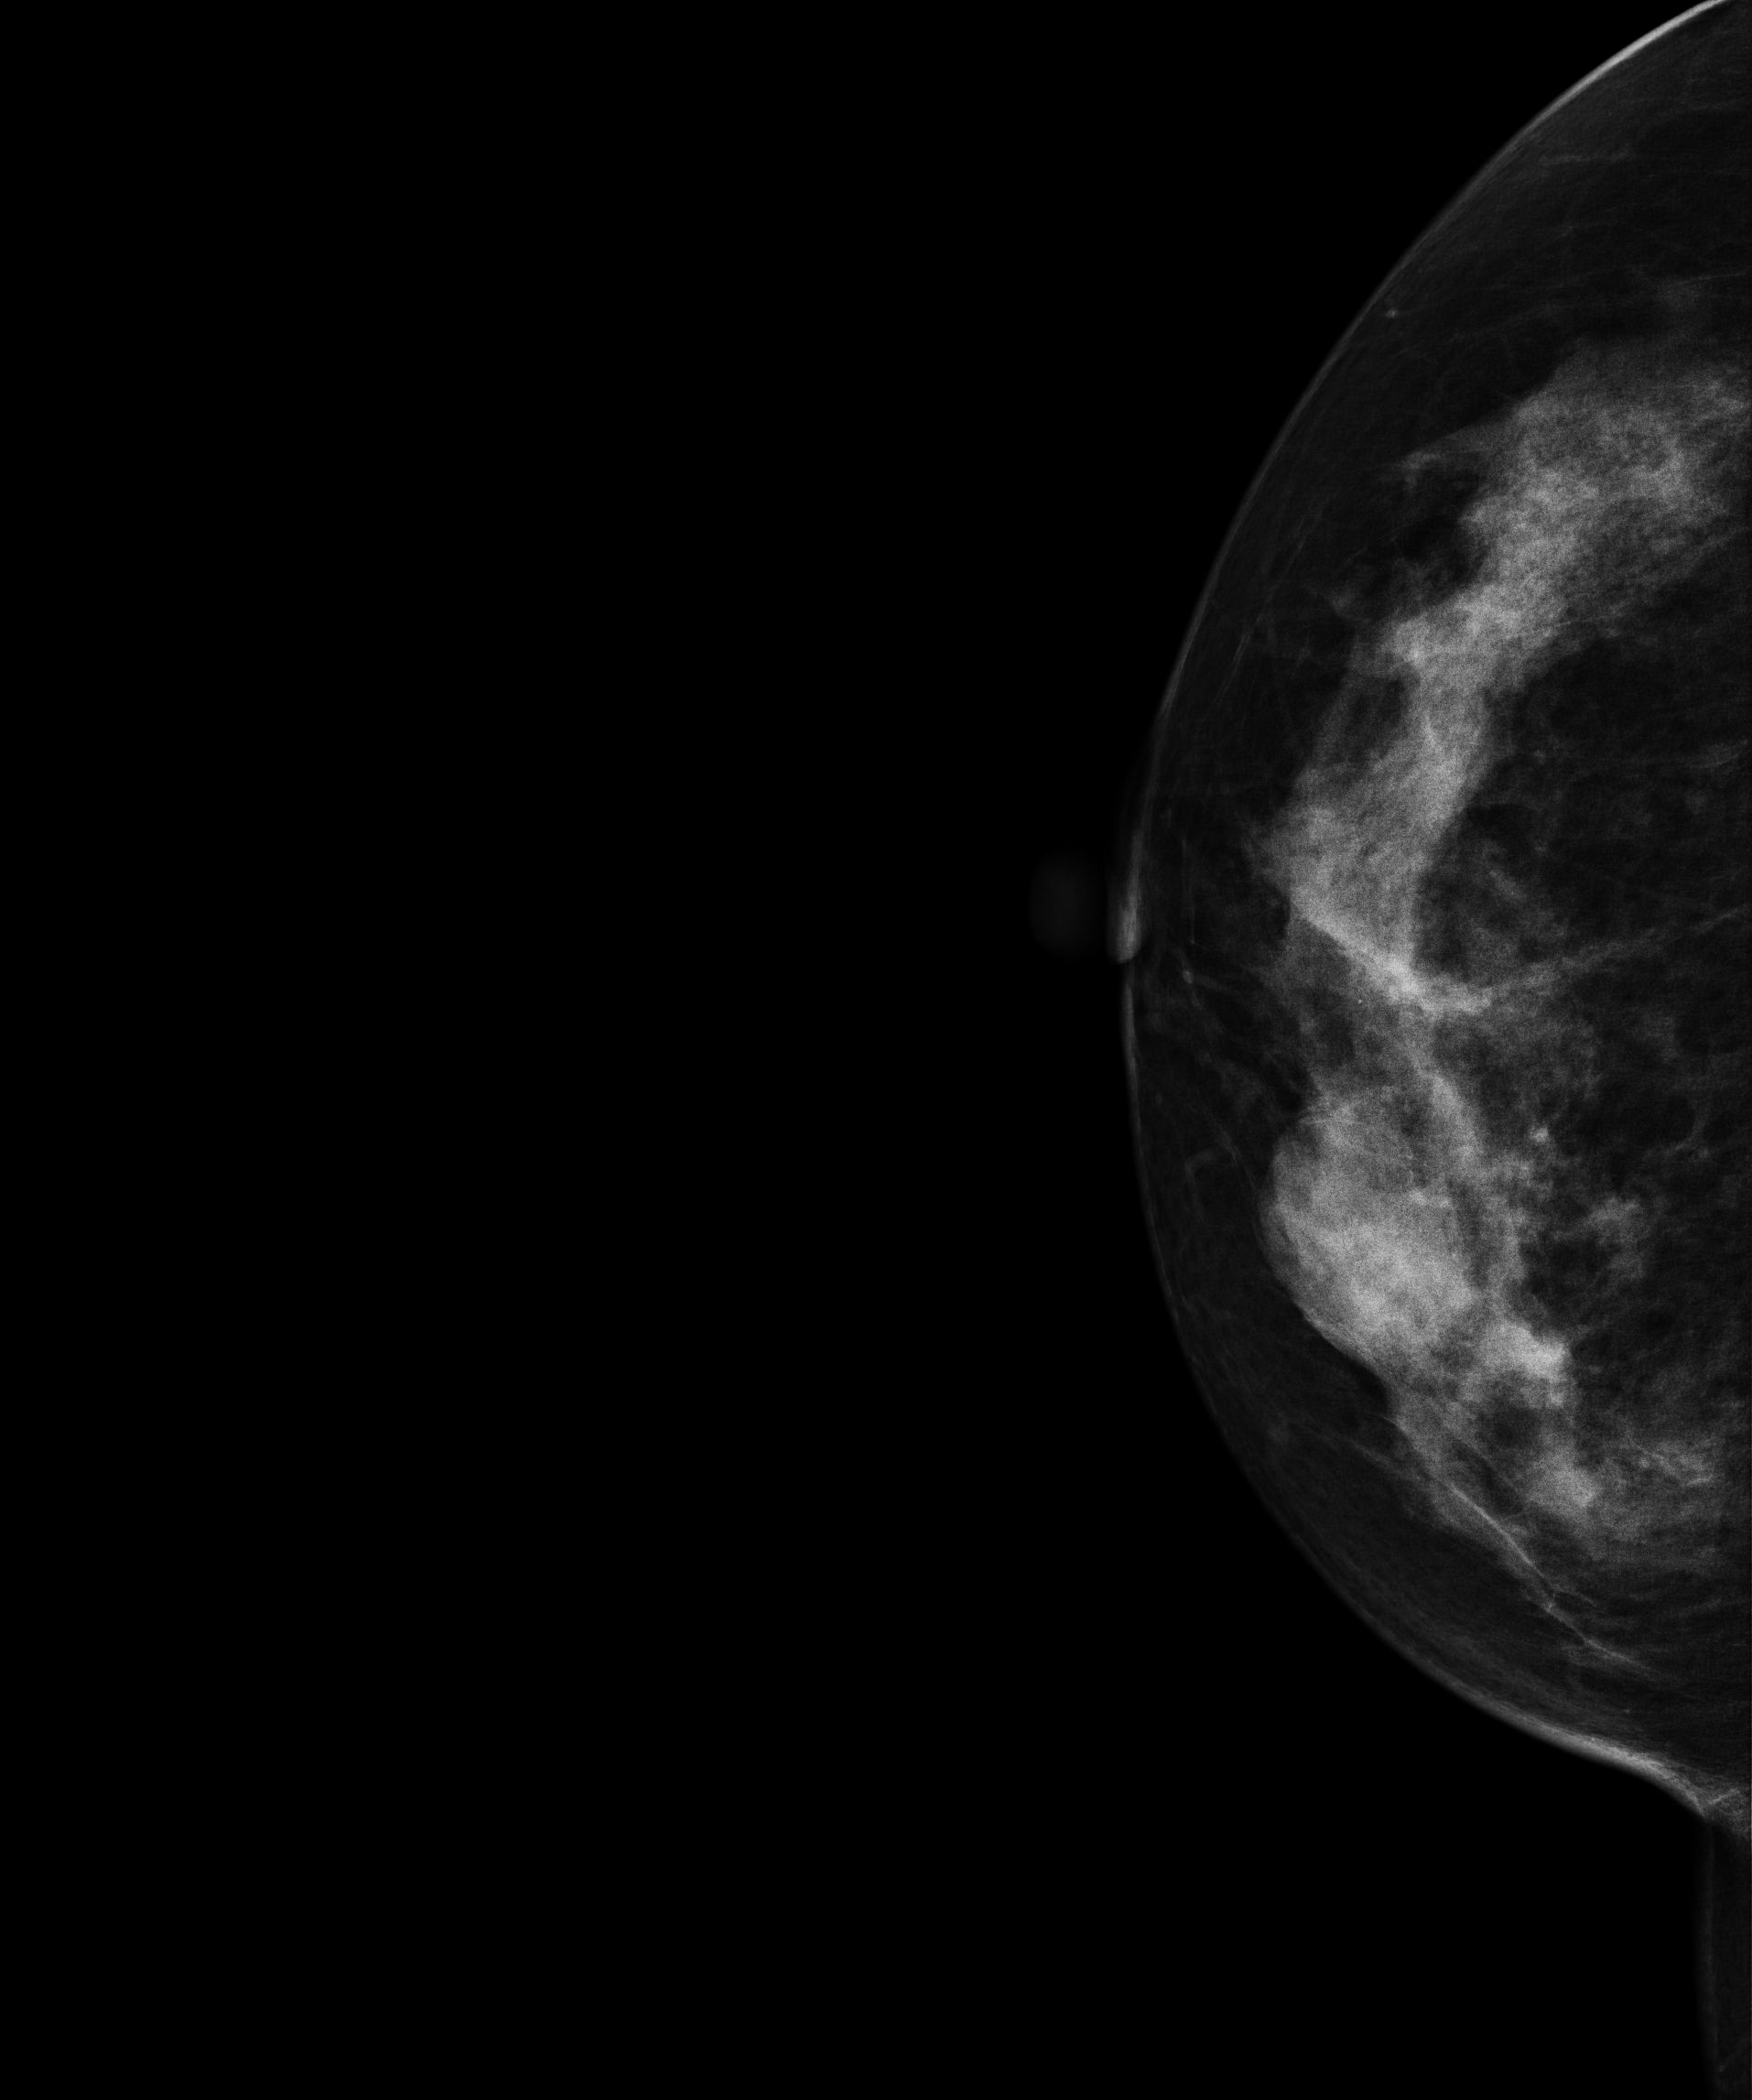
Mammogram — right cranio-caudal. Patient age 43.
This breast has a mass, histologically confirmed benign.